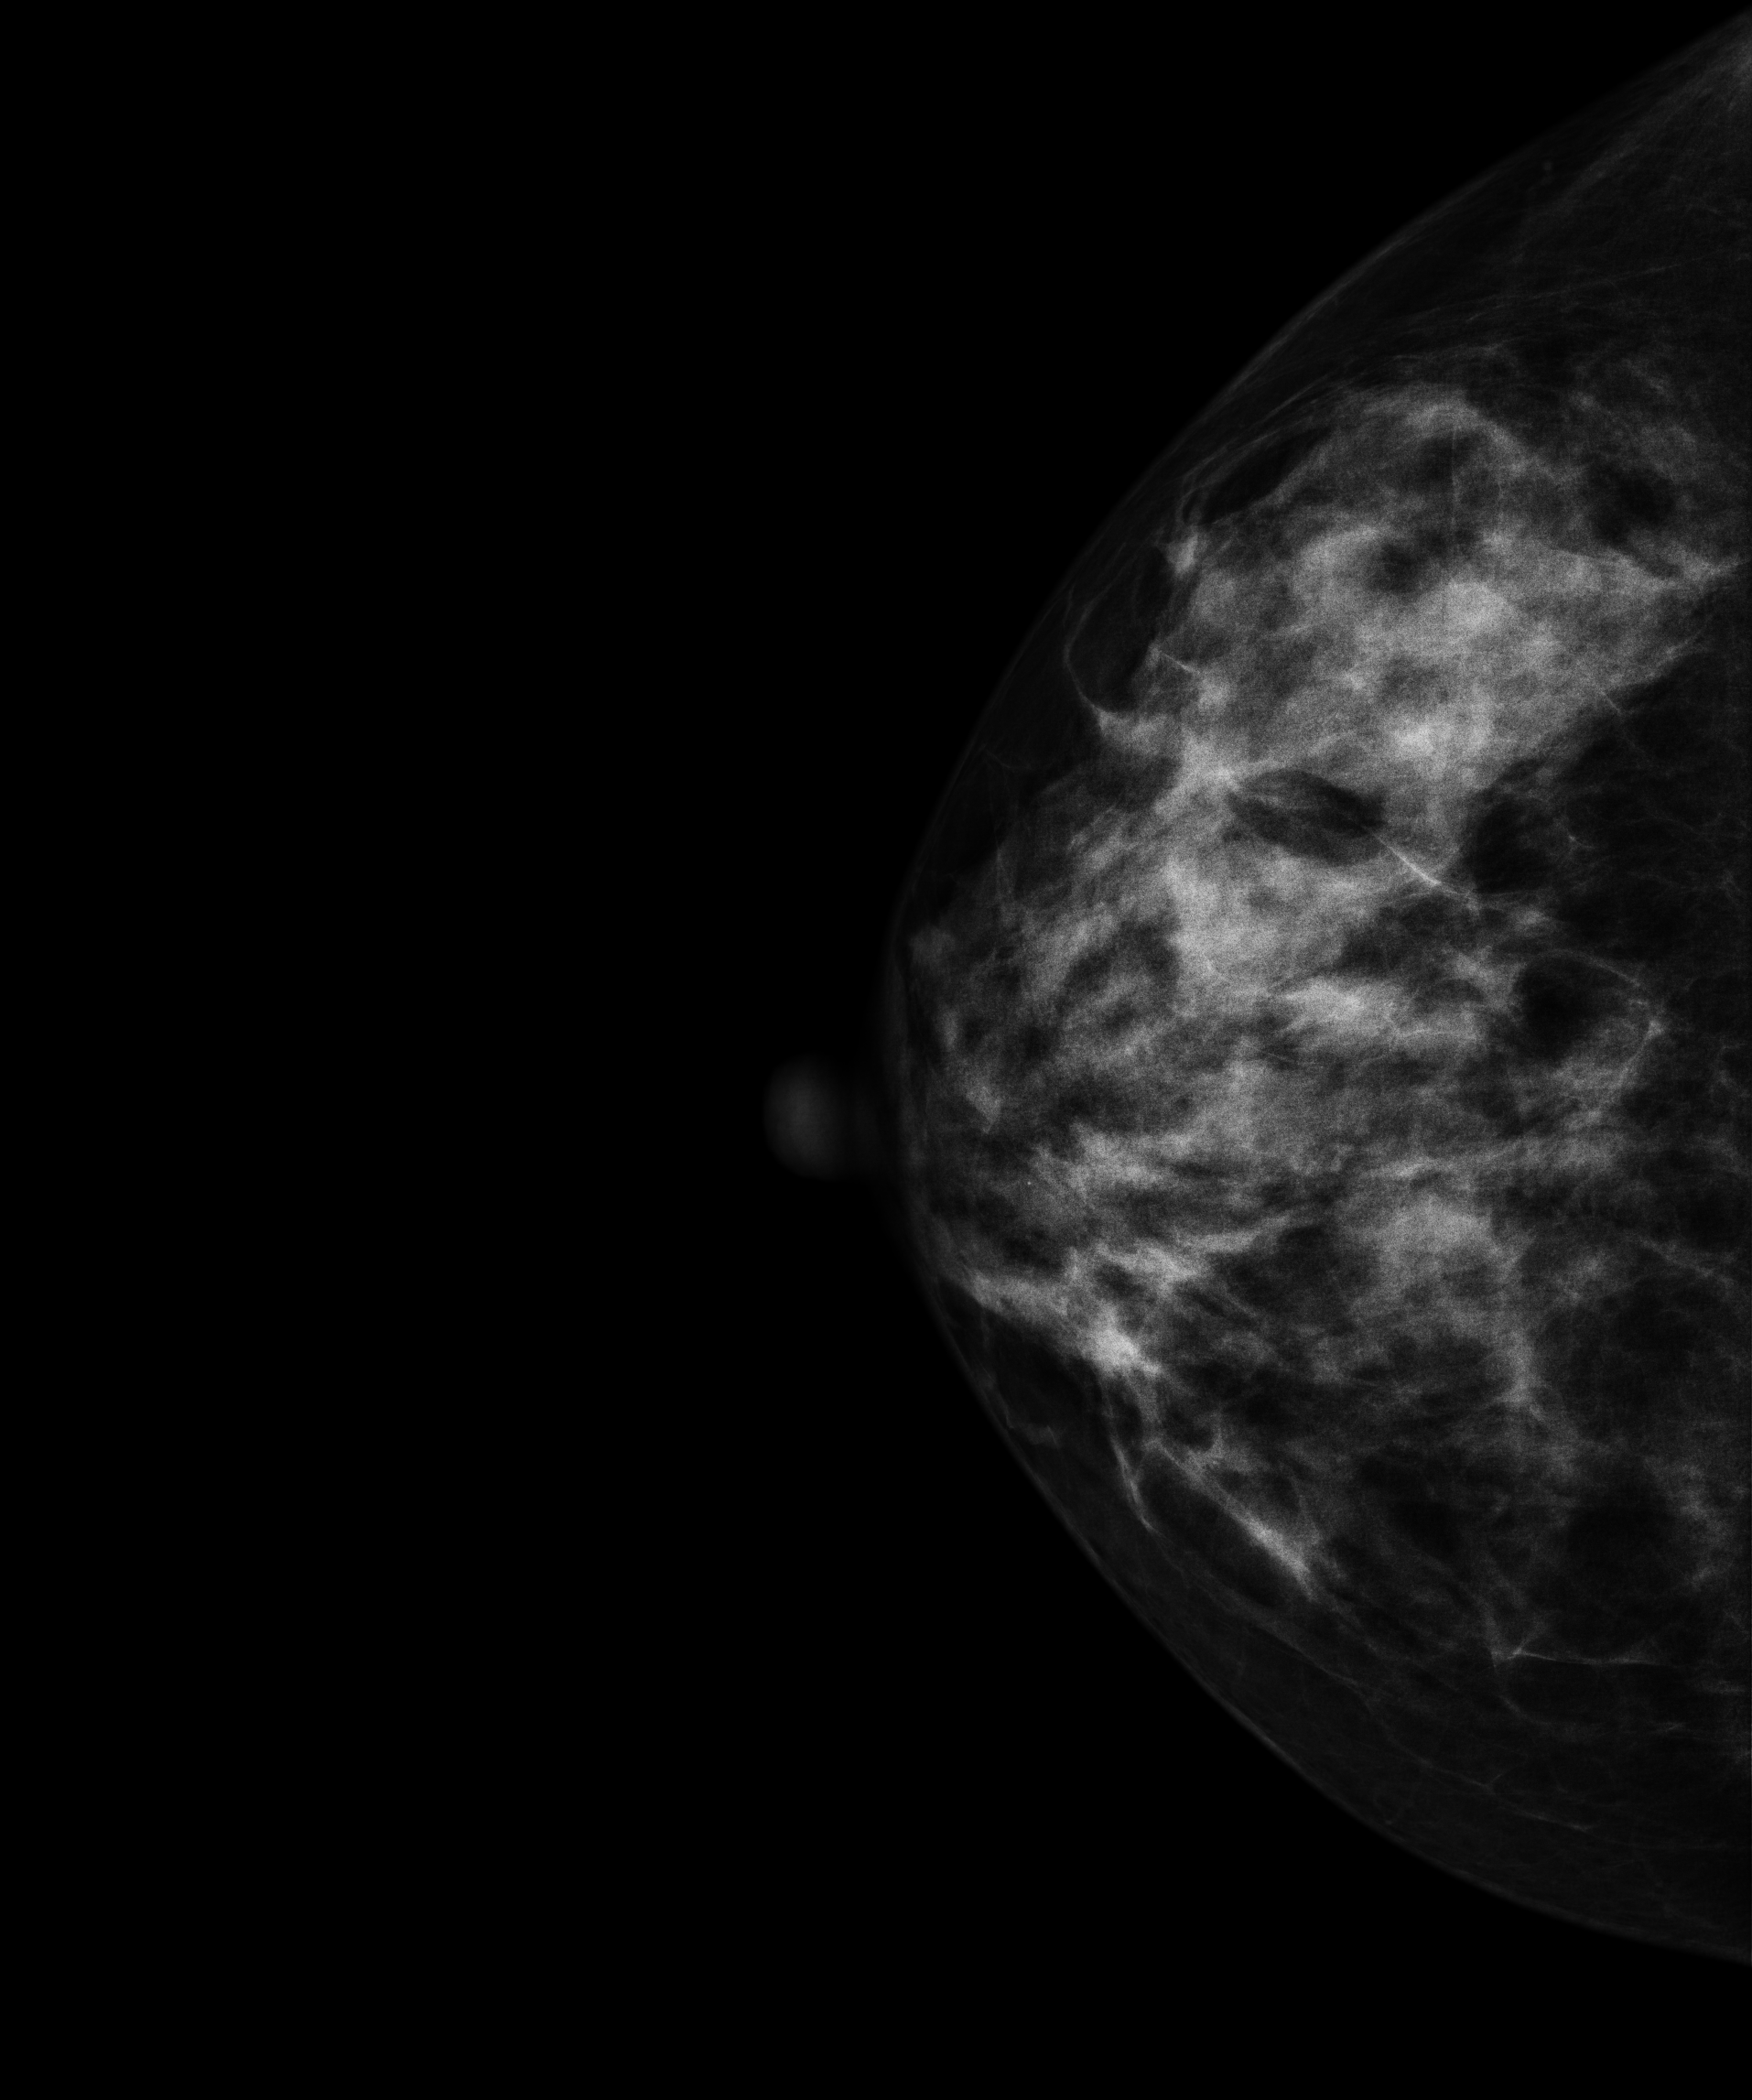
Right-breast mammogram, CC. Patient age 49.
Contralateral breast — no documented abnormality on this side.